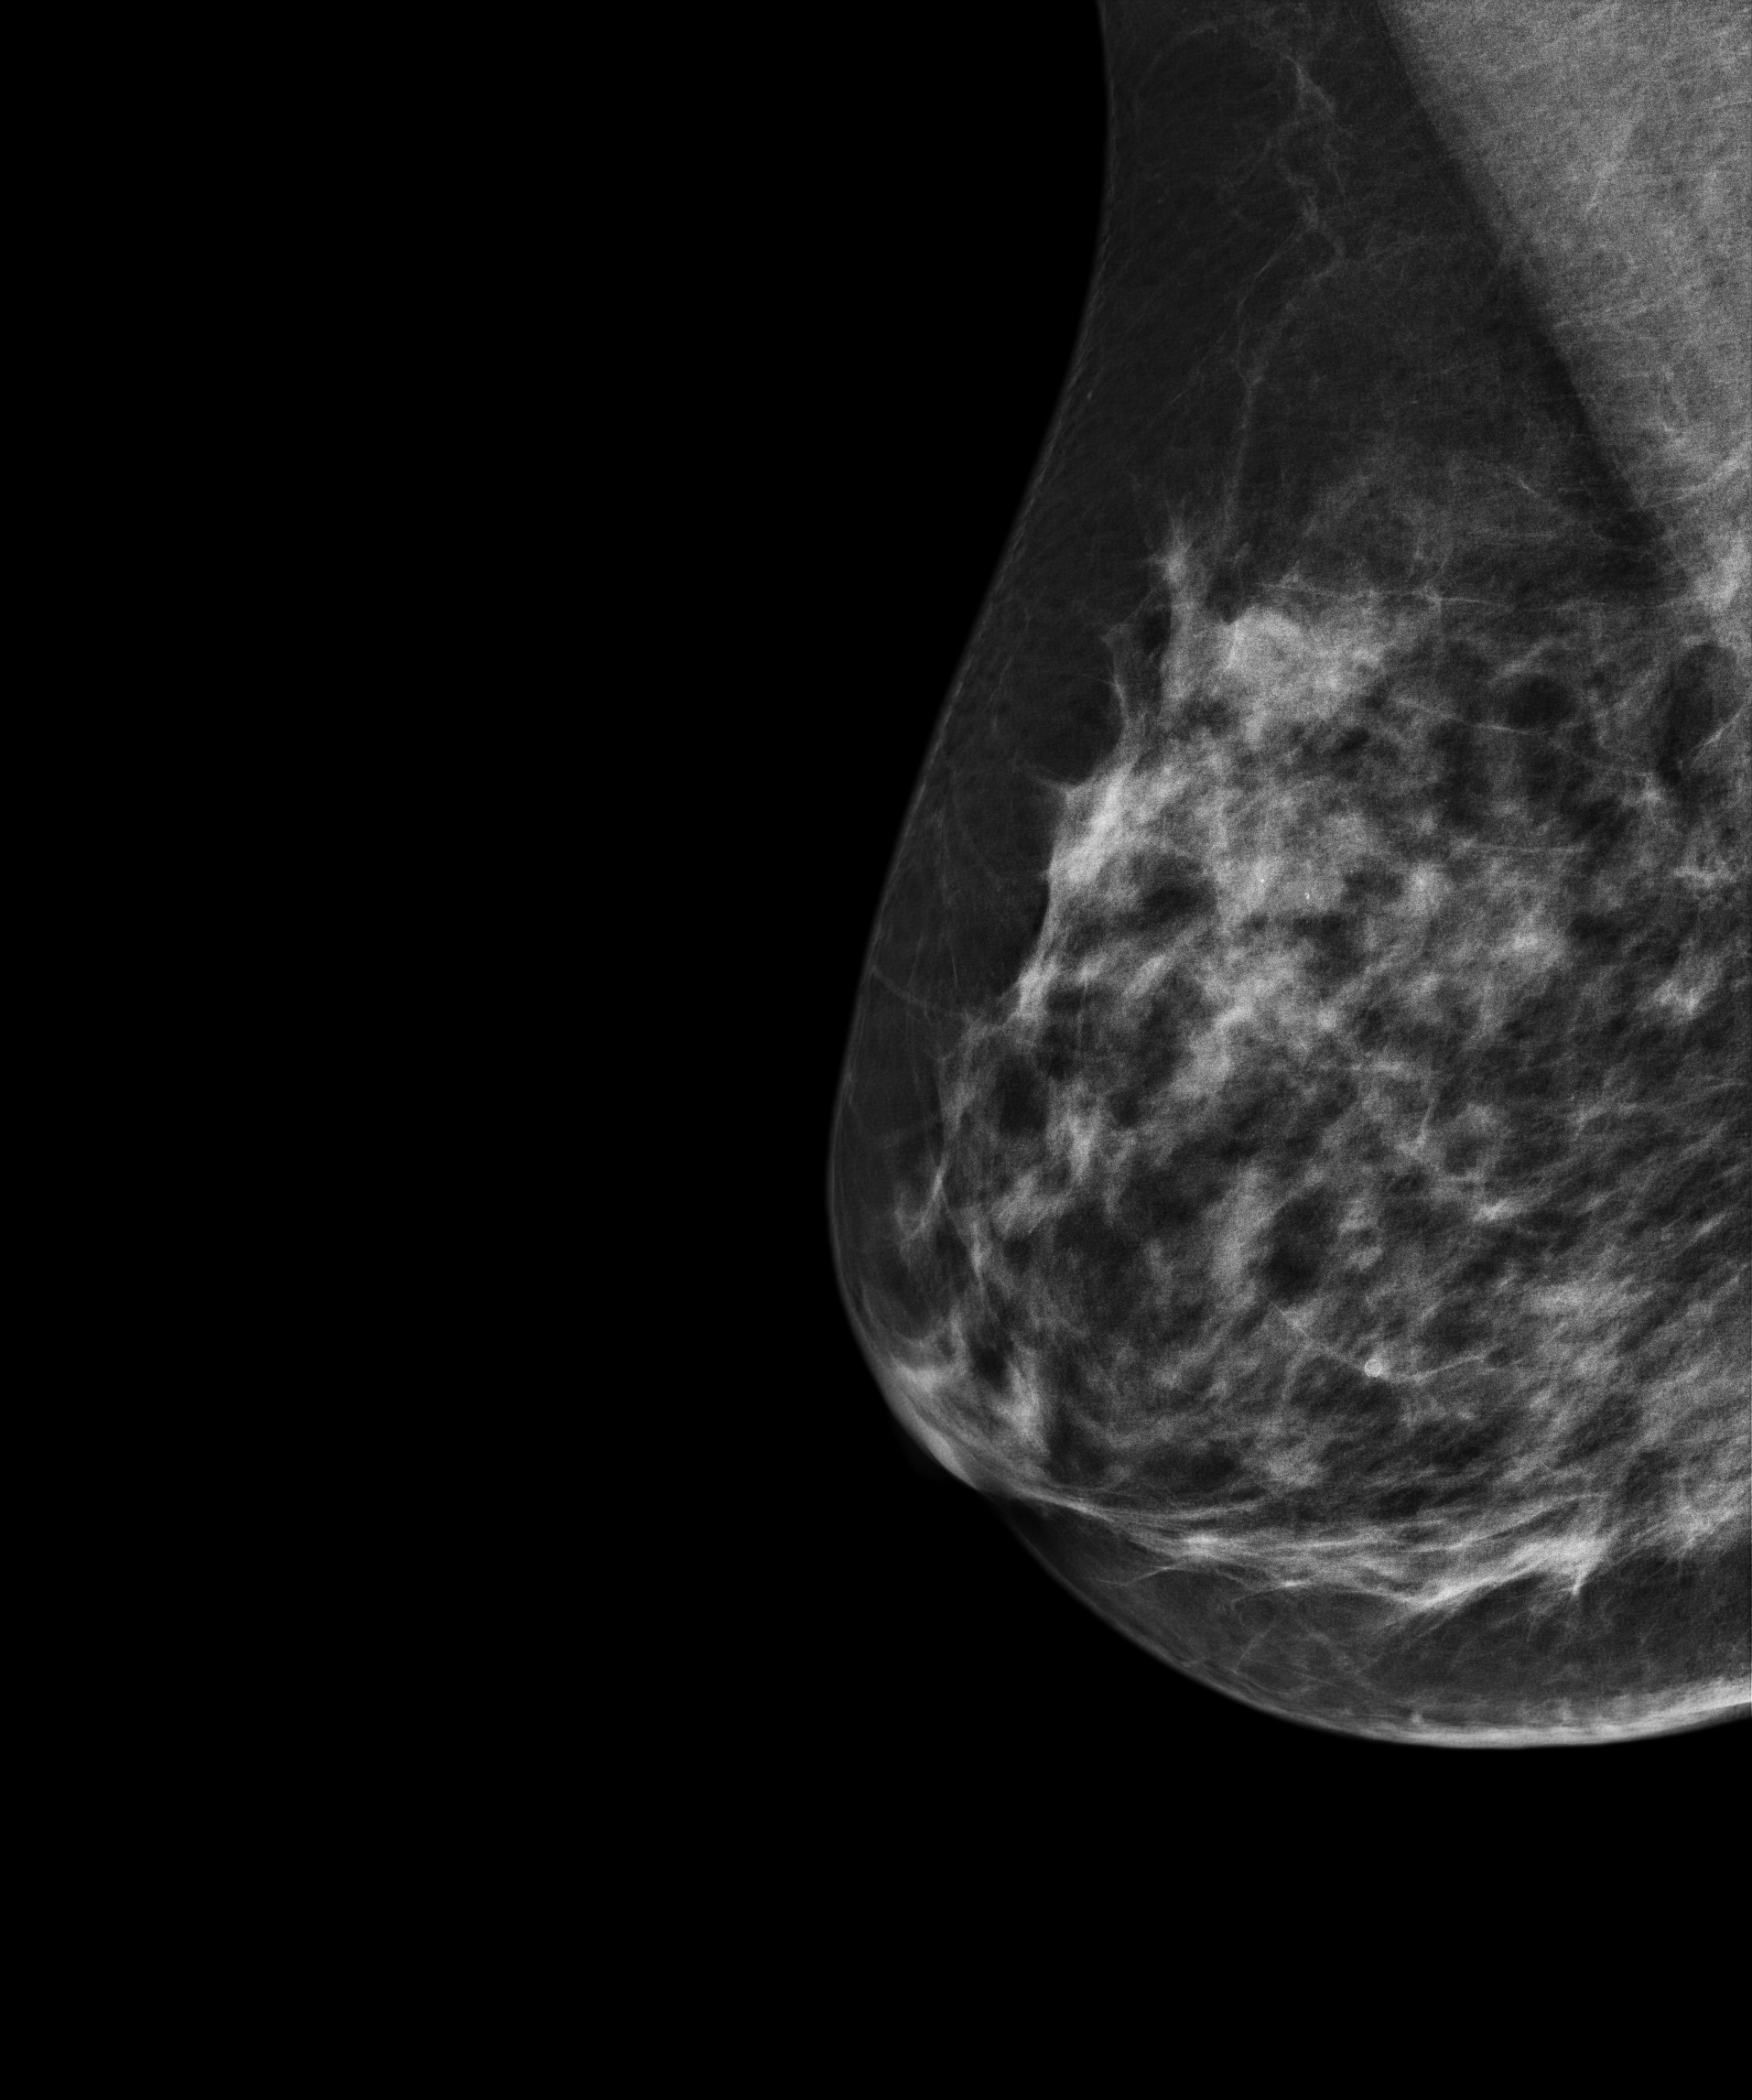
Mammogram, right breast, medio-lateral oblique view. Patient age 53.
Contralateral breast — no documented abnormality on this side.